Medio-lateral oblique mammogram of the right breast. 52-year-old patient.
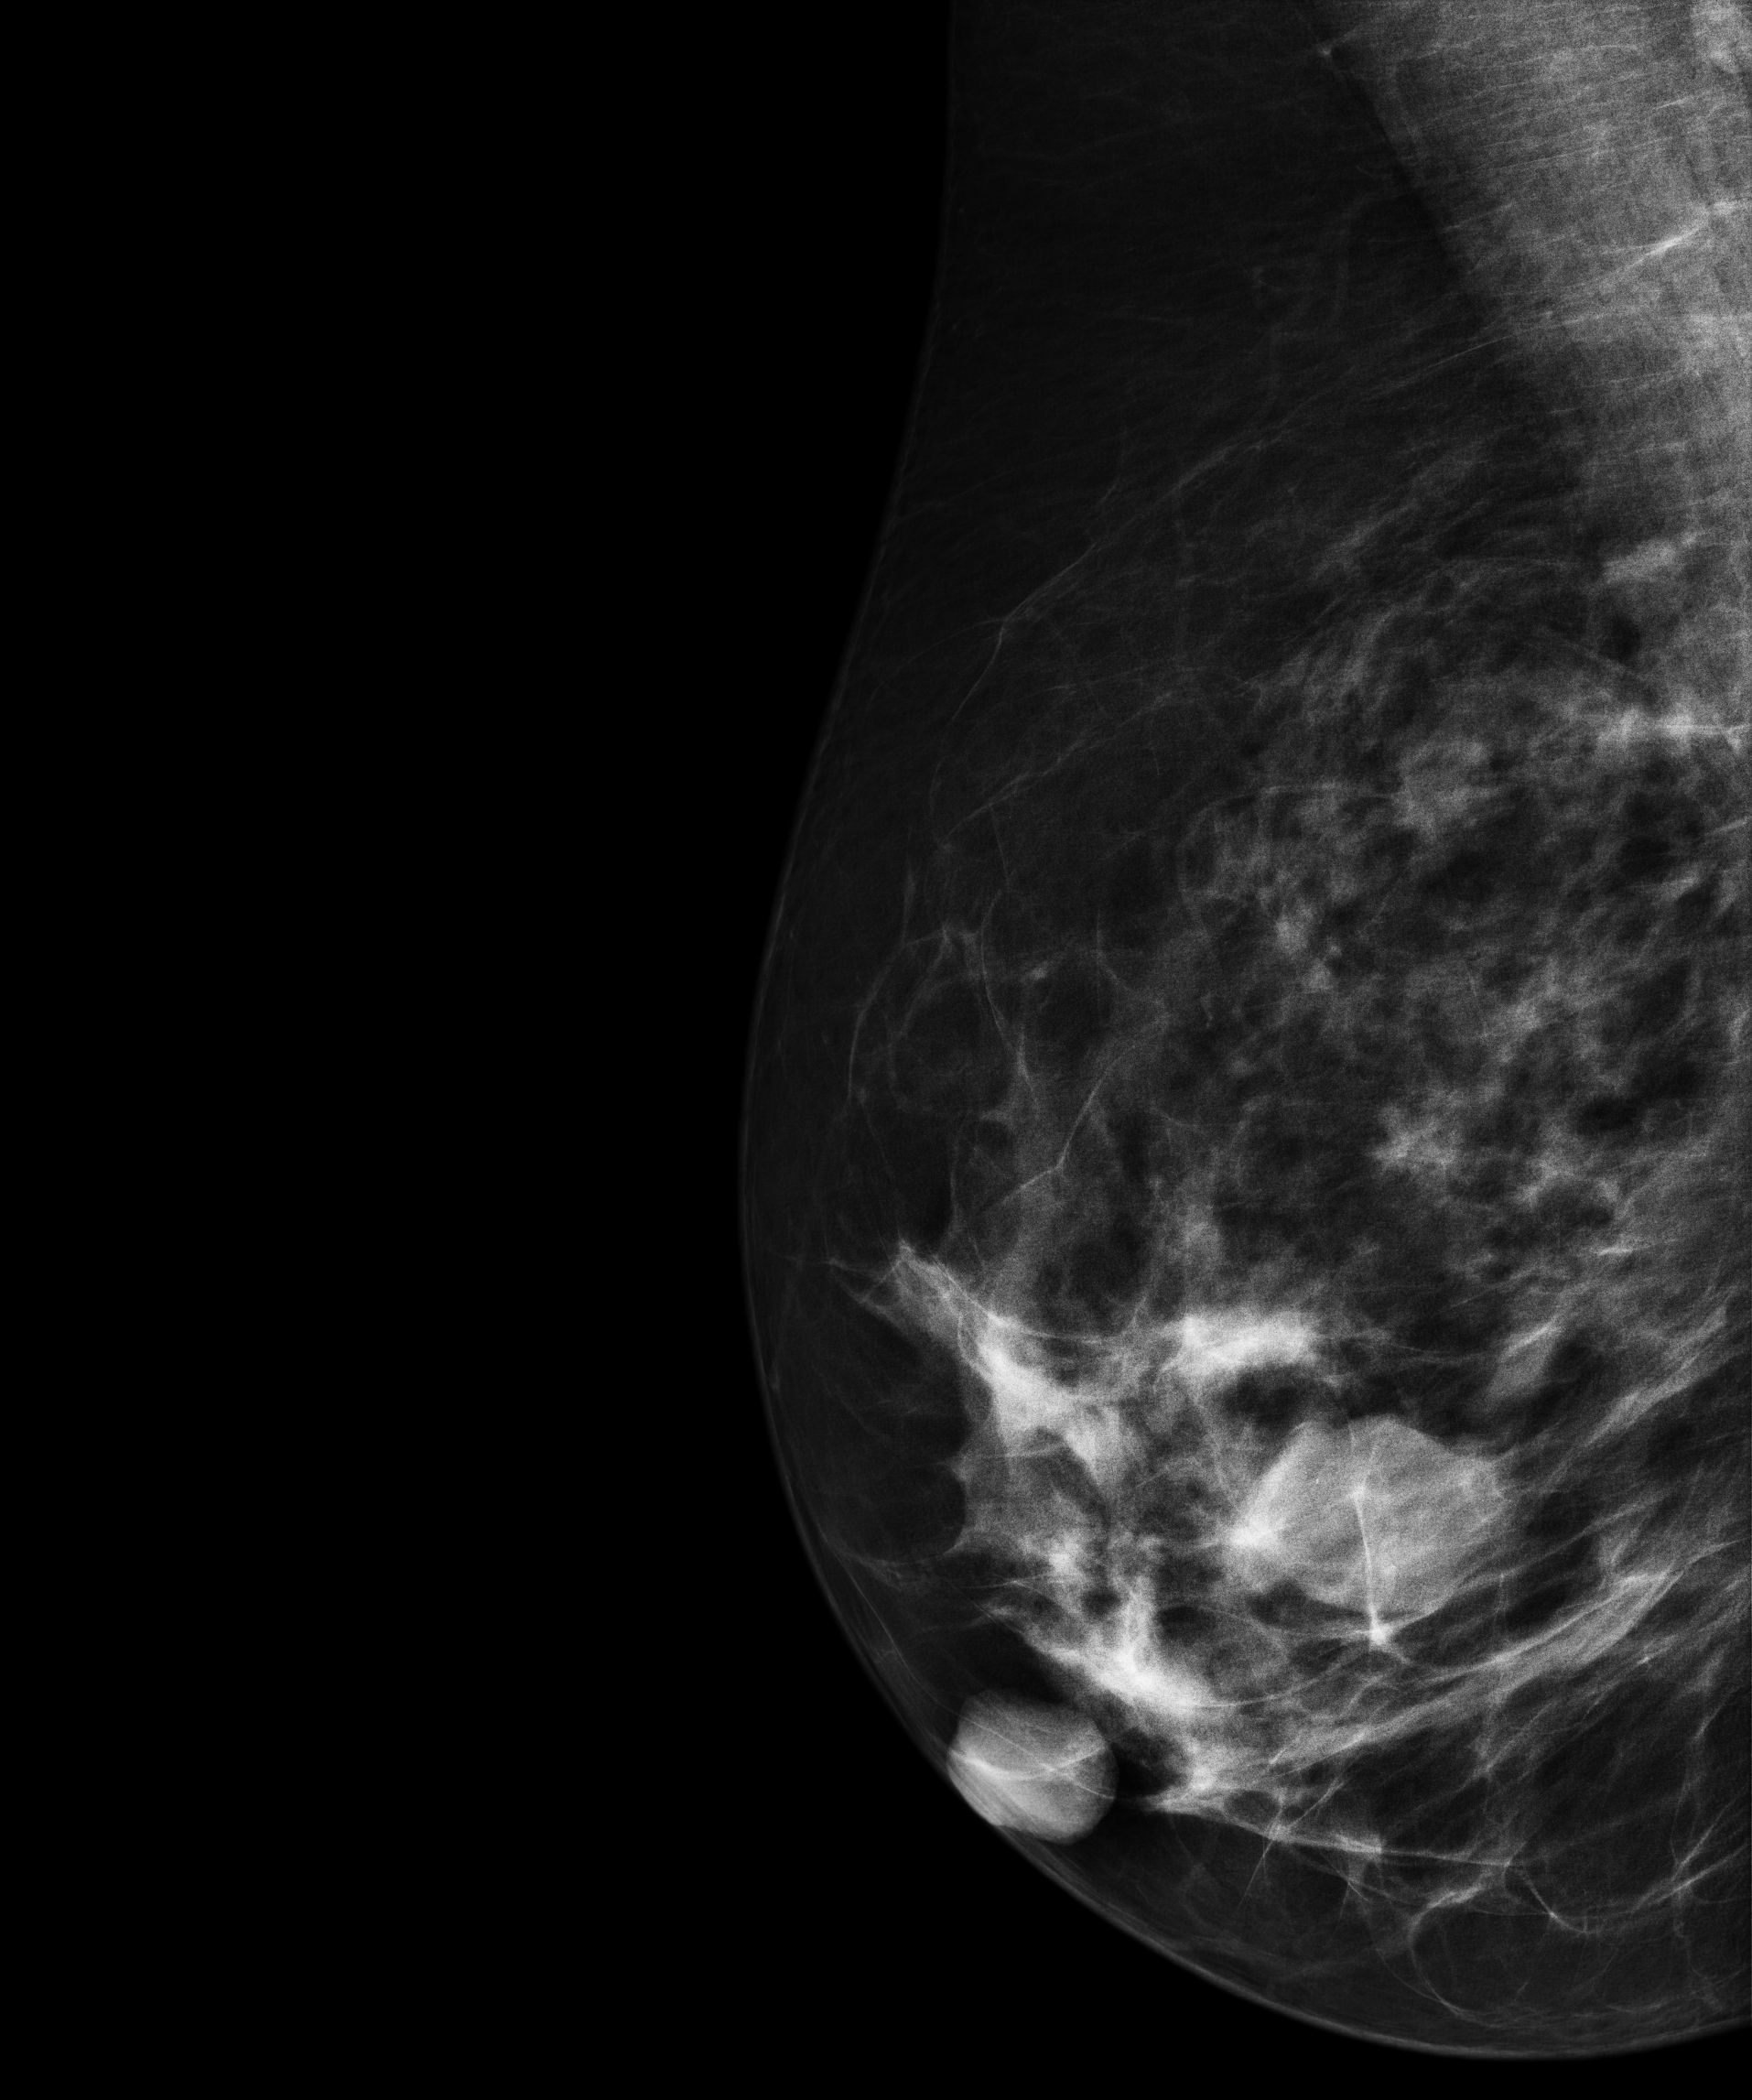
This breast has a mass, pathology-confirmed benign.